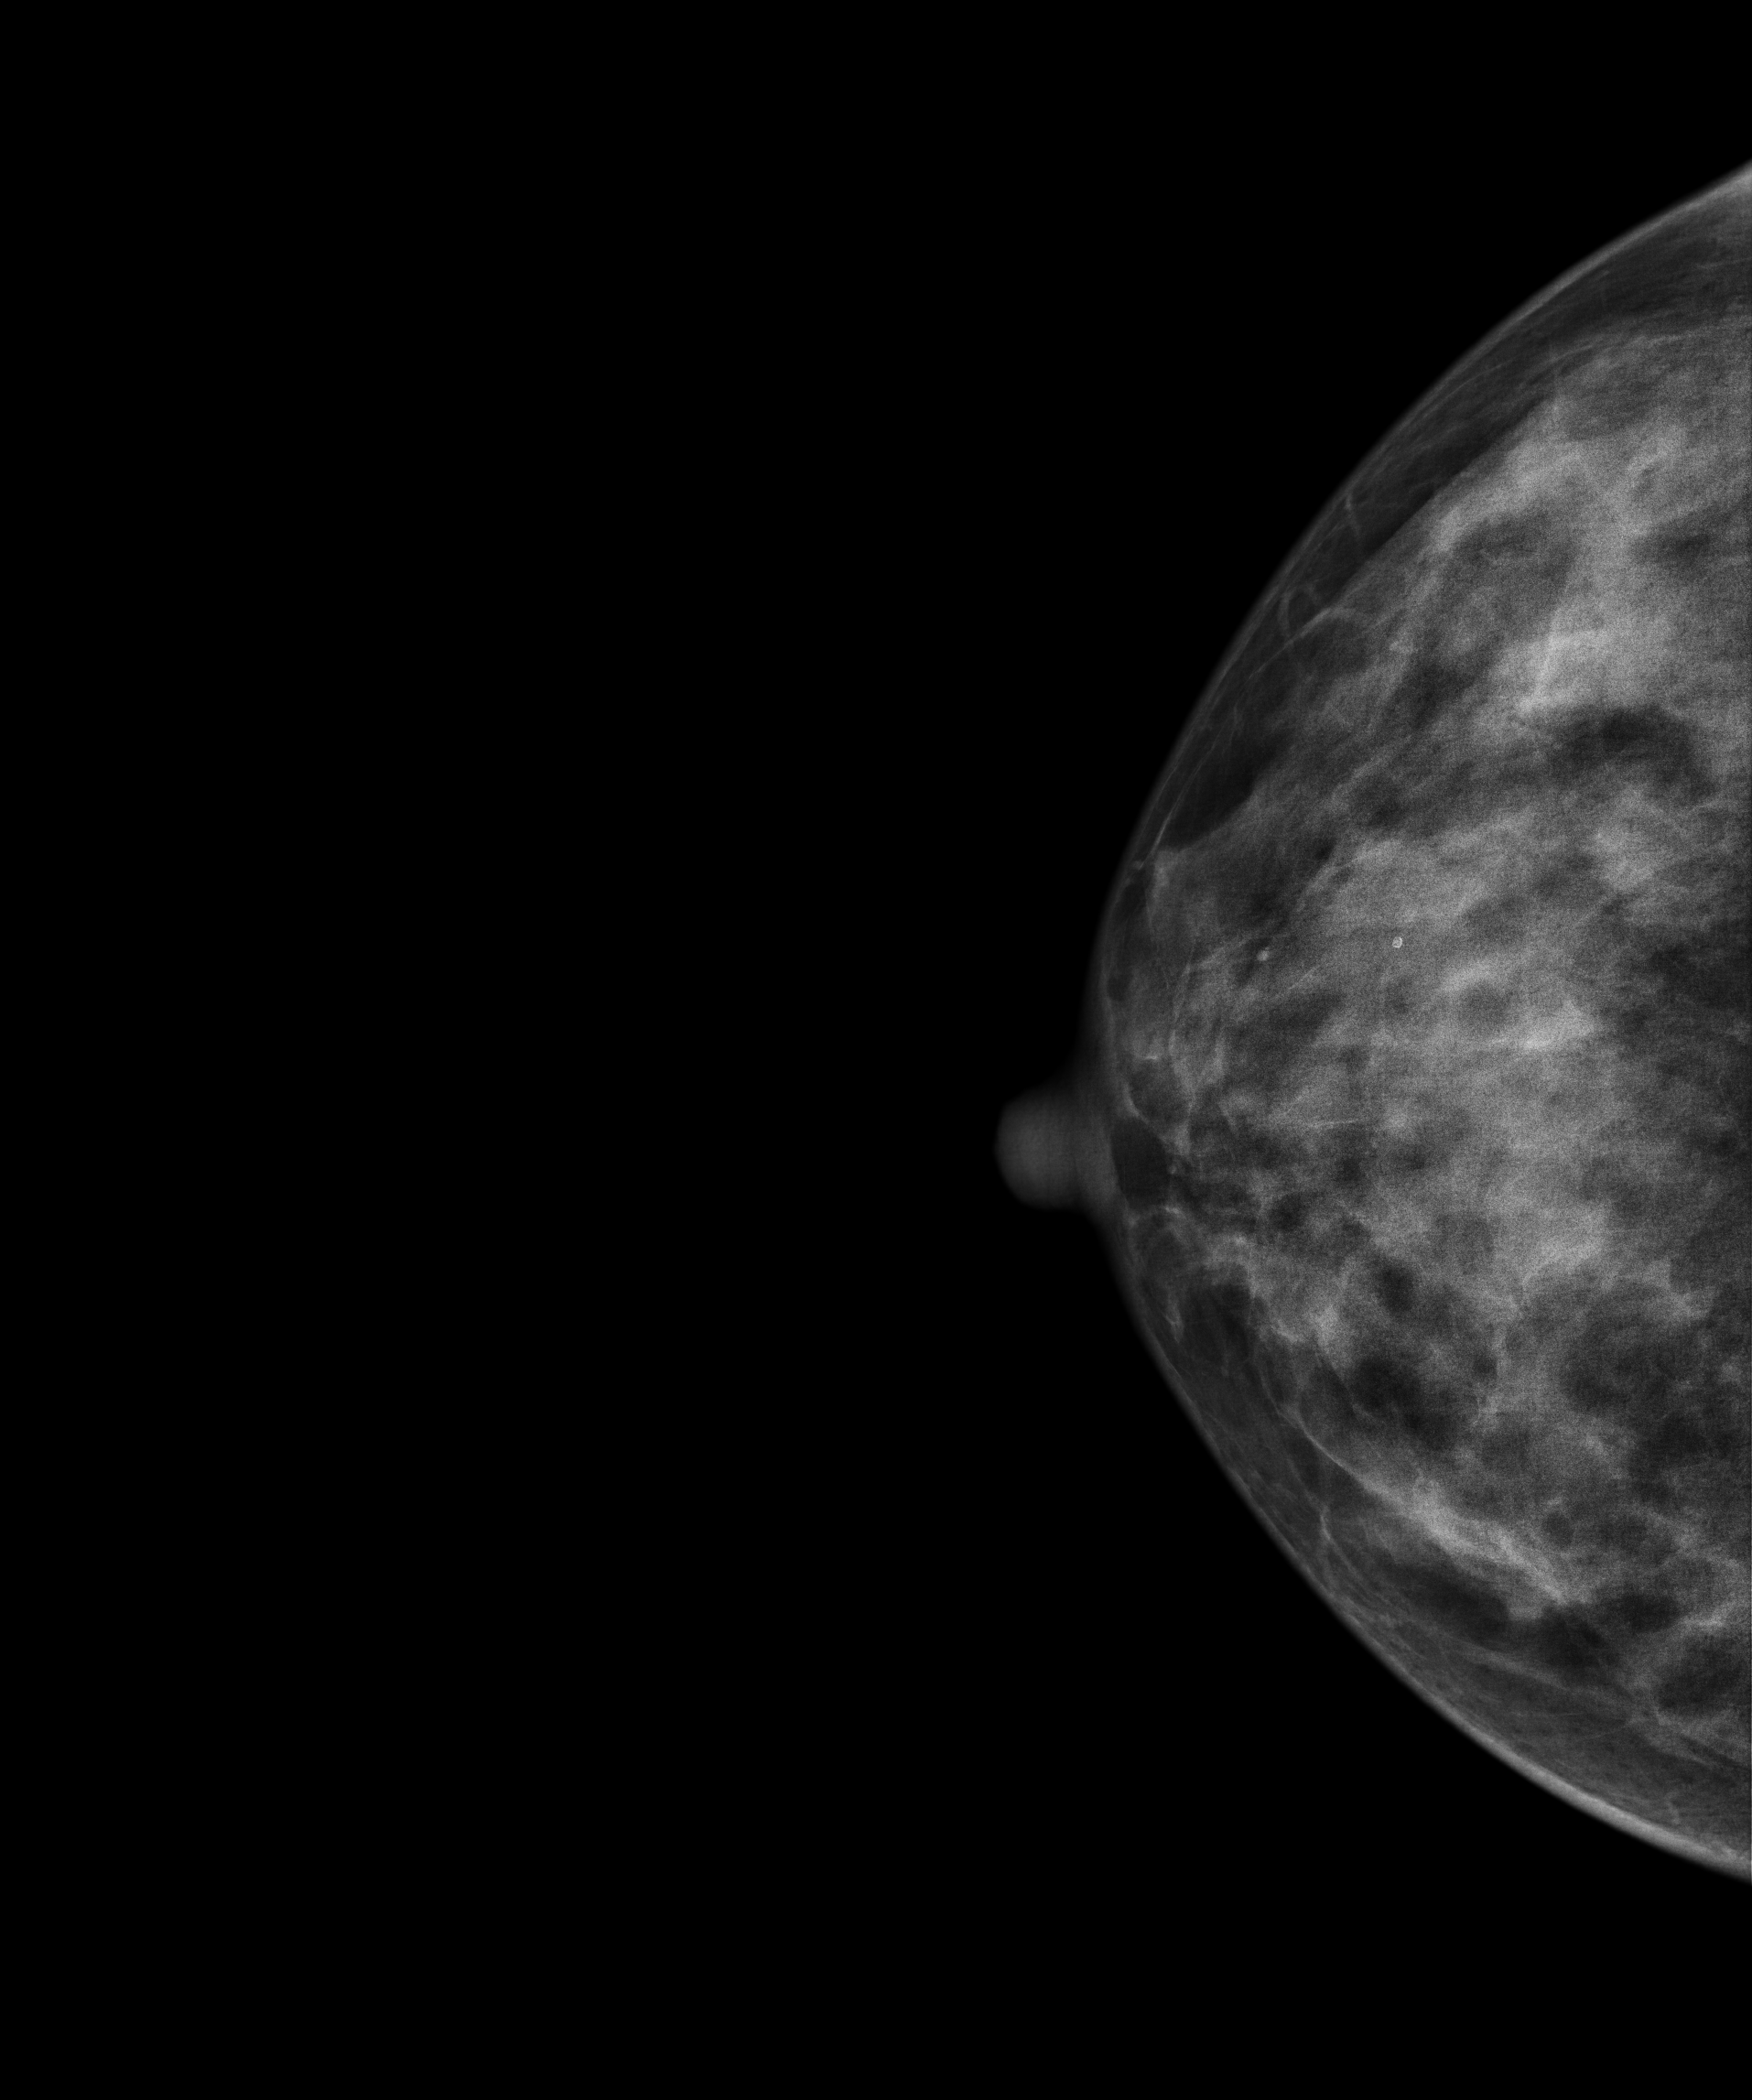
Mammogram — right cranio-caudal. 38 y/o patient.
Contralateral breast — no documented abnormality on this side.